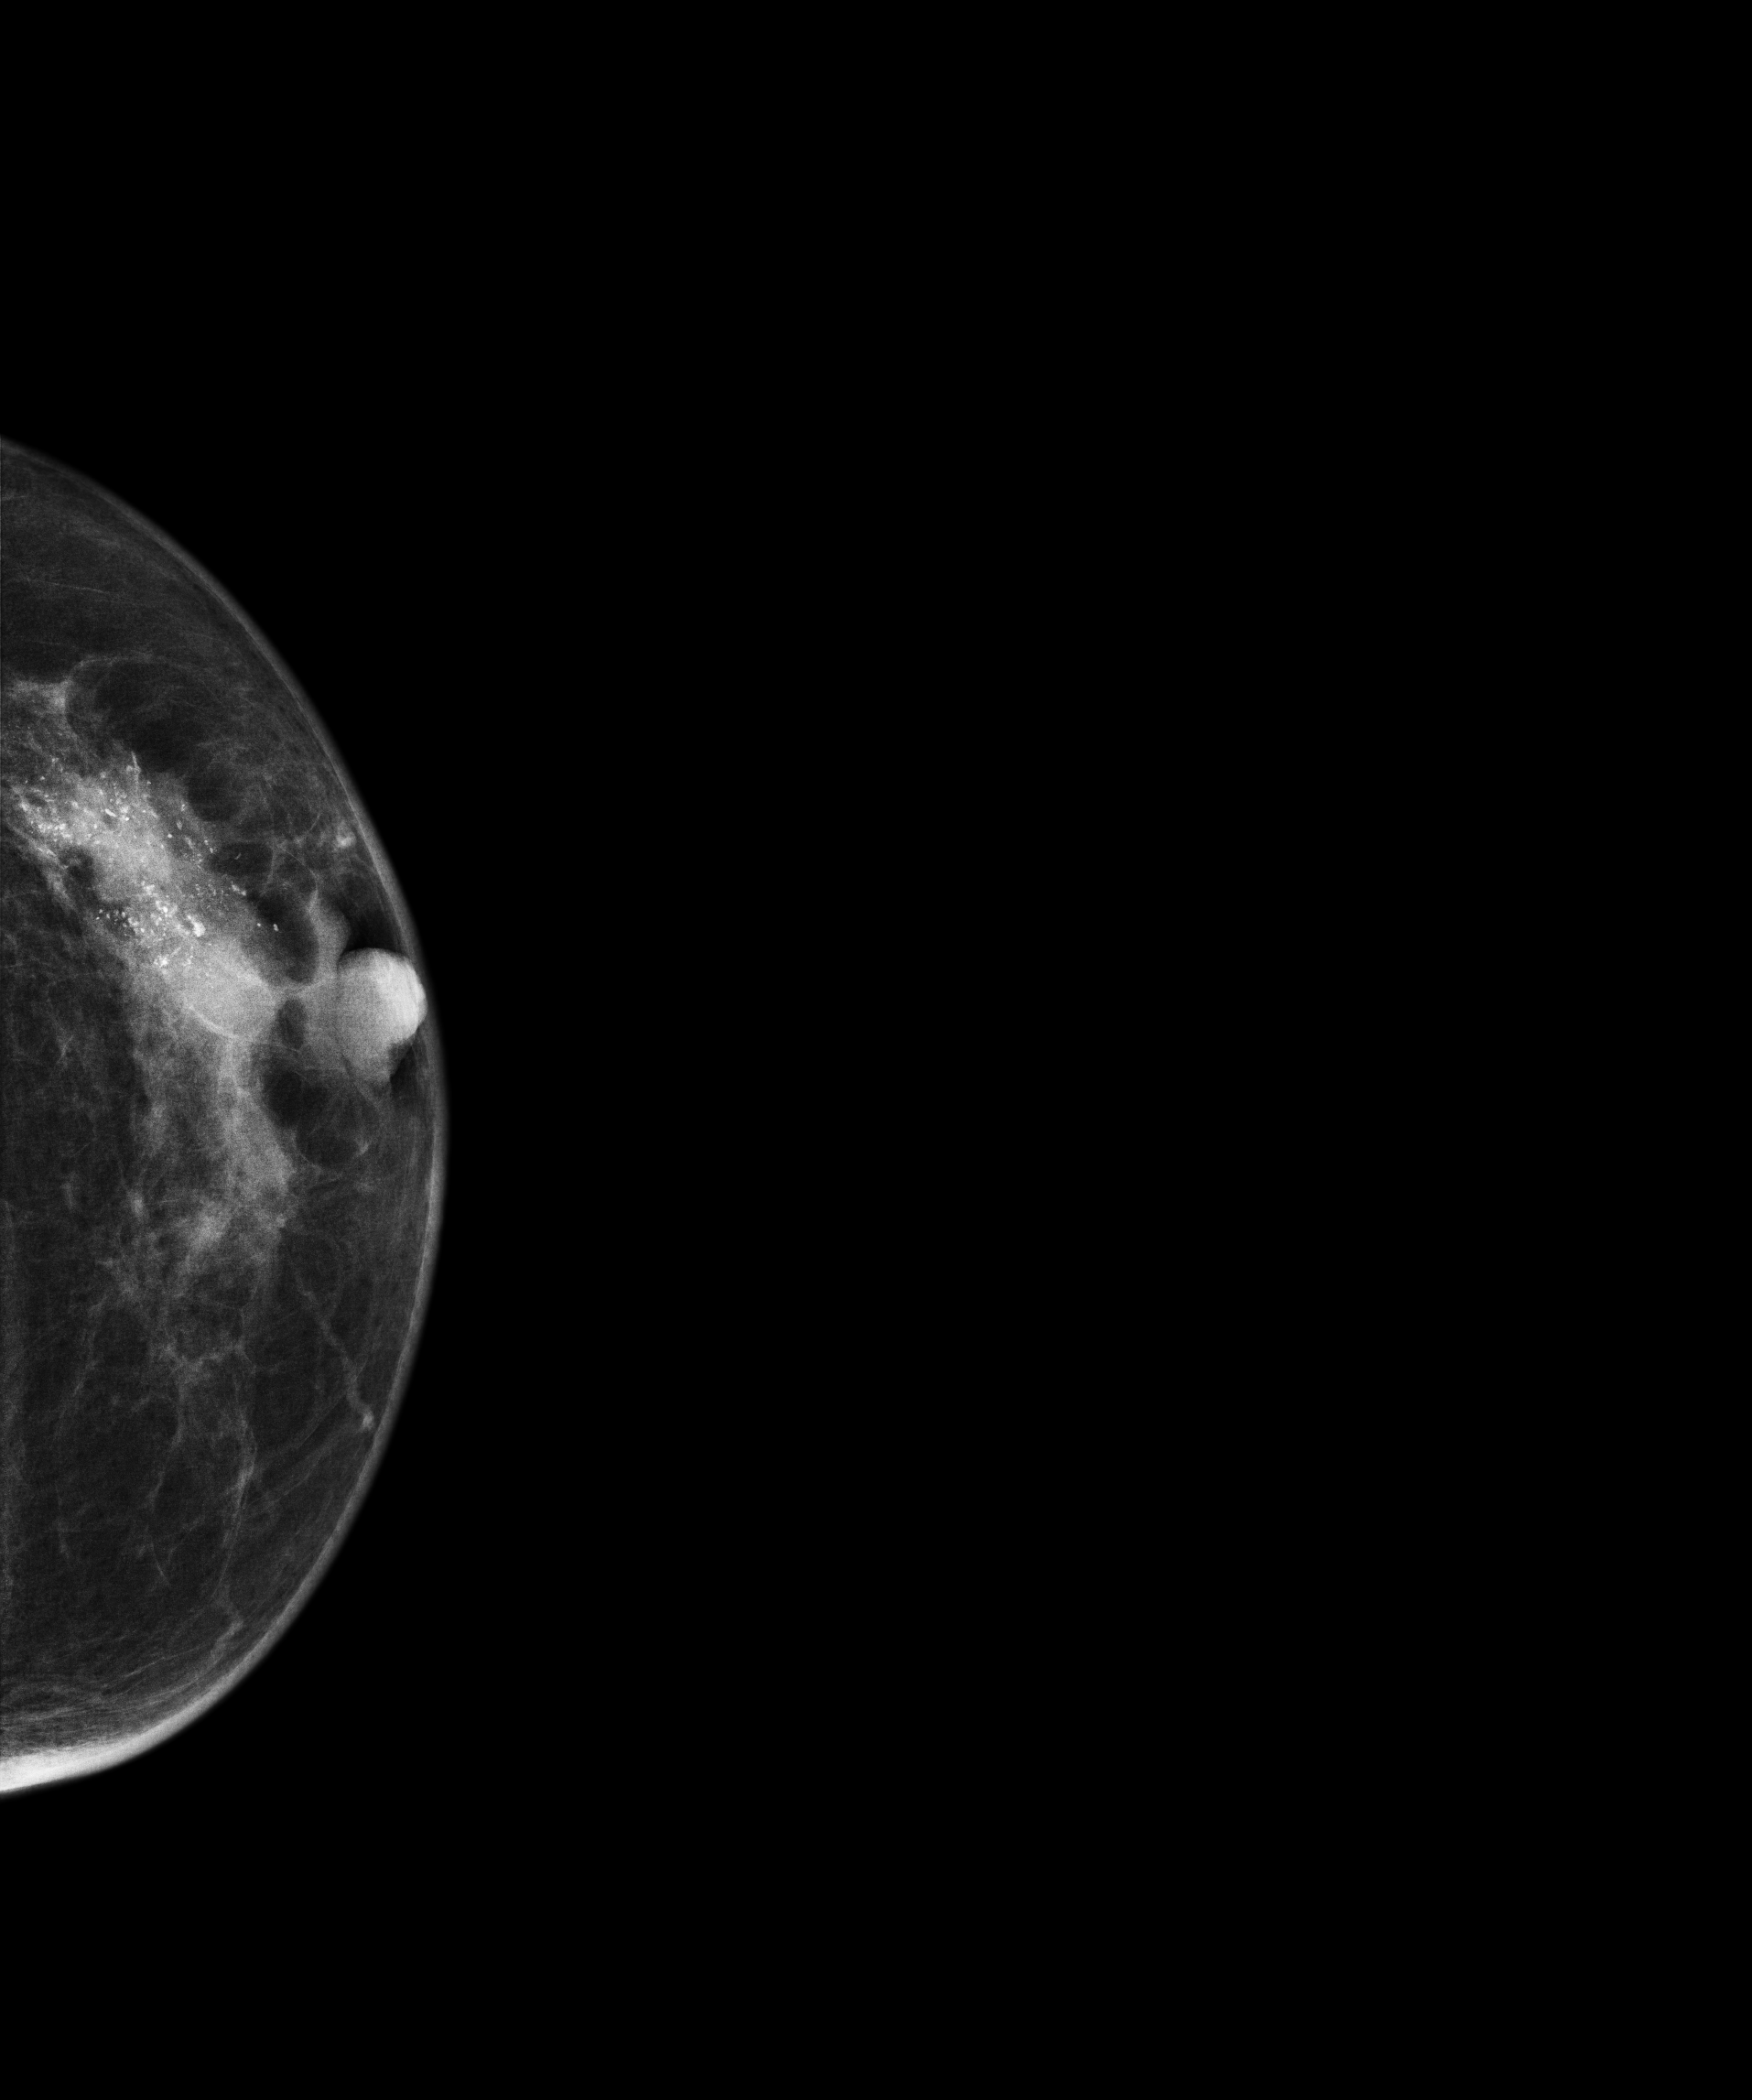
Digital mammography. Left breast, CC projection. Patient age 61.
This breast has a mass and calcifications, biopsy-confirmed malignant. Molecular subtype: luminal B.